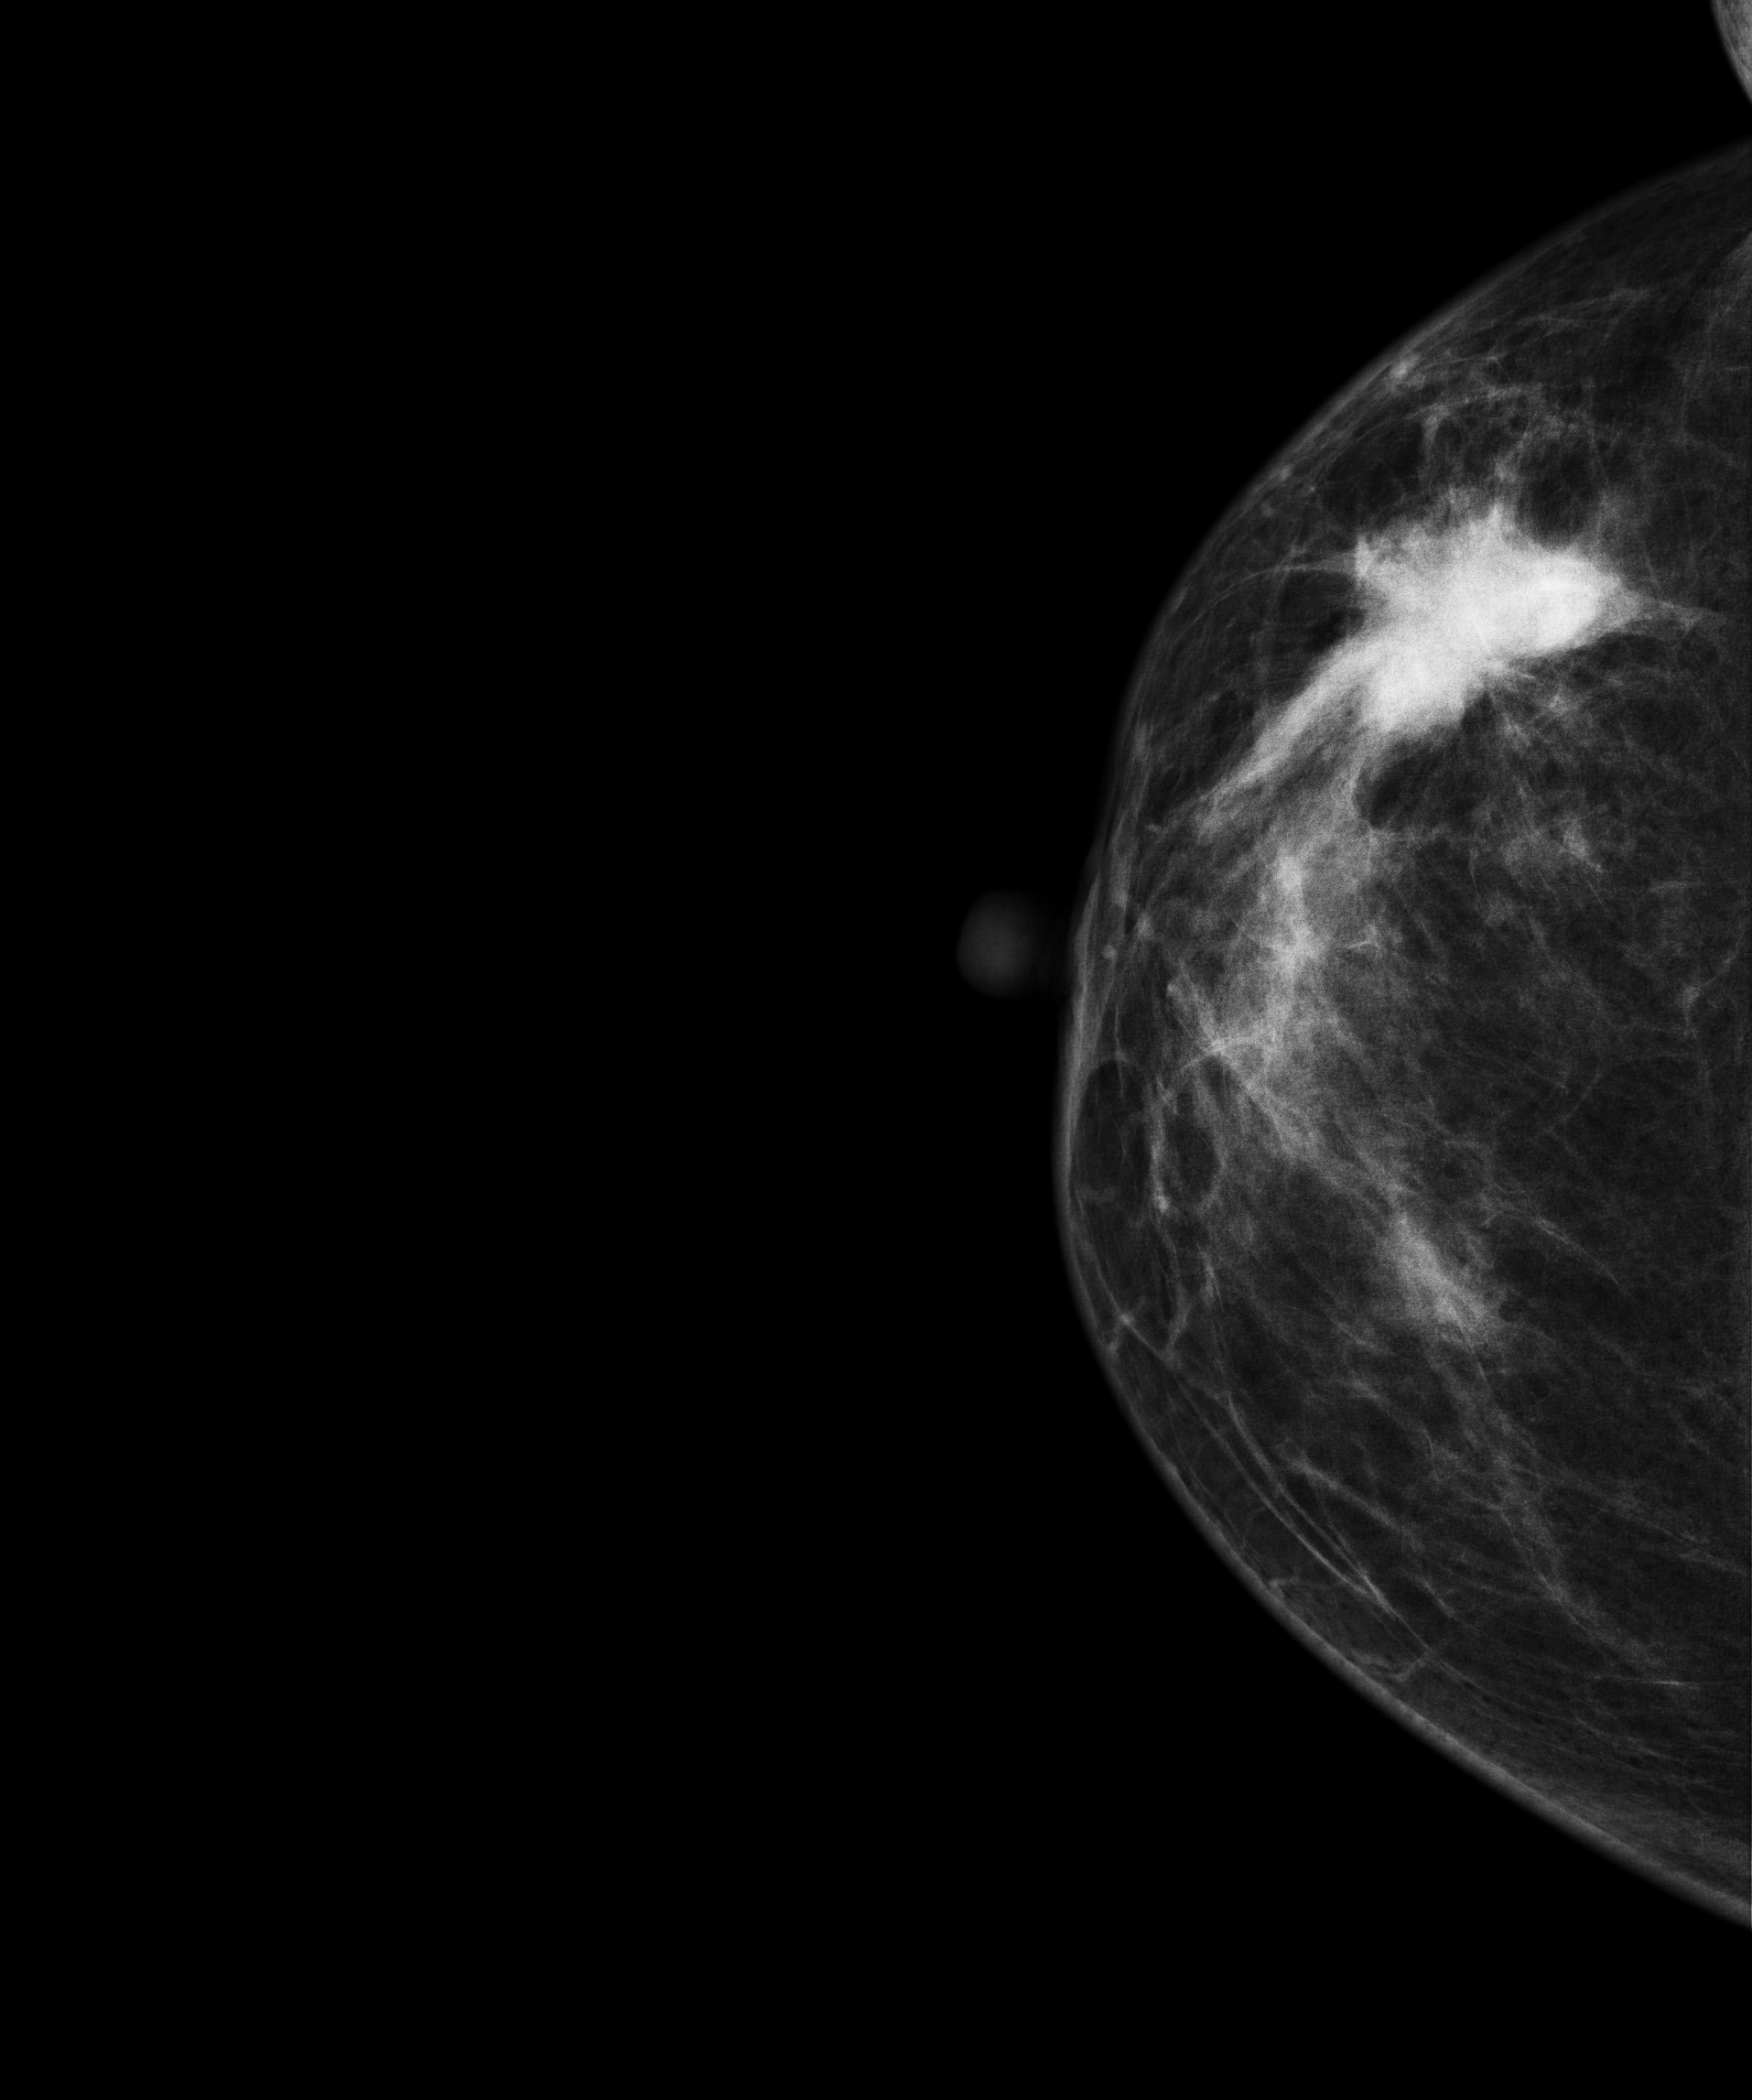
Right-breast mammogram, CC. Patient age 50.
This breast has a mass, pathology-confirmed malignant. Molecular subtype: luminal B.